Digital mammography. Right breast, cranio-caudal projection. Patient age 44.
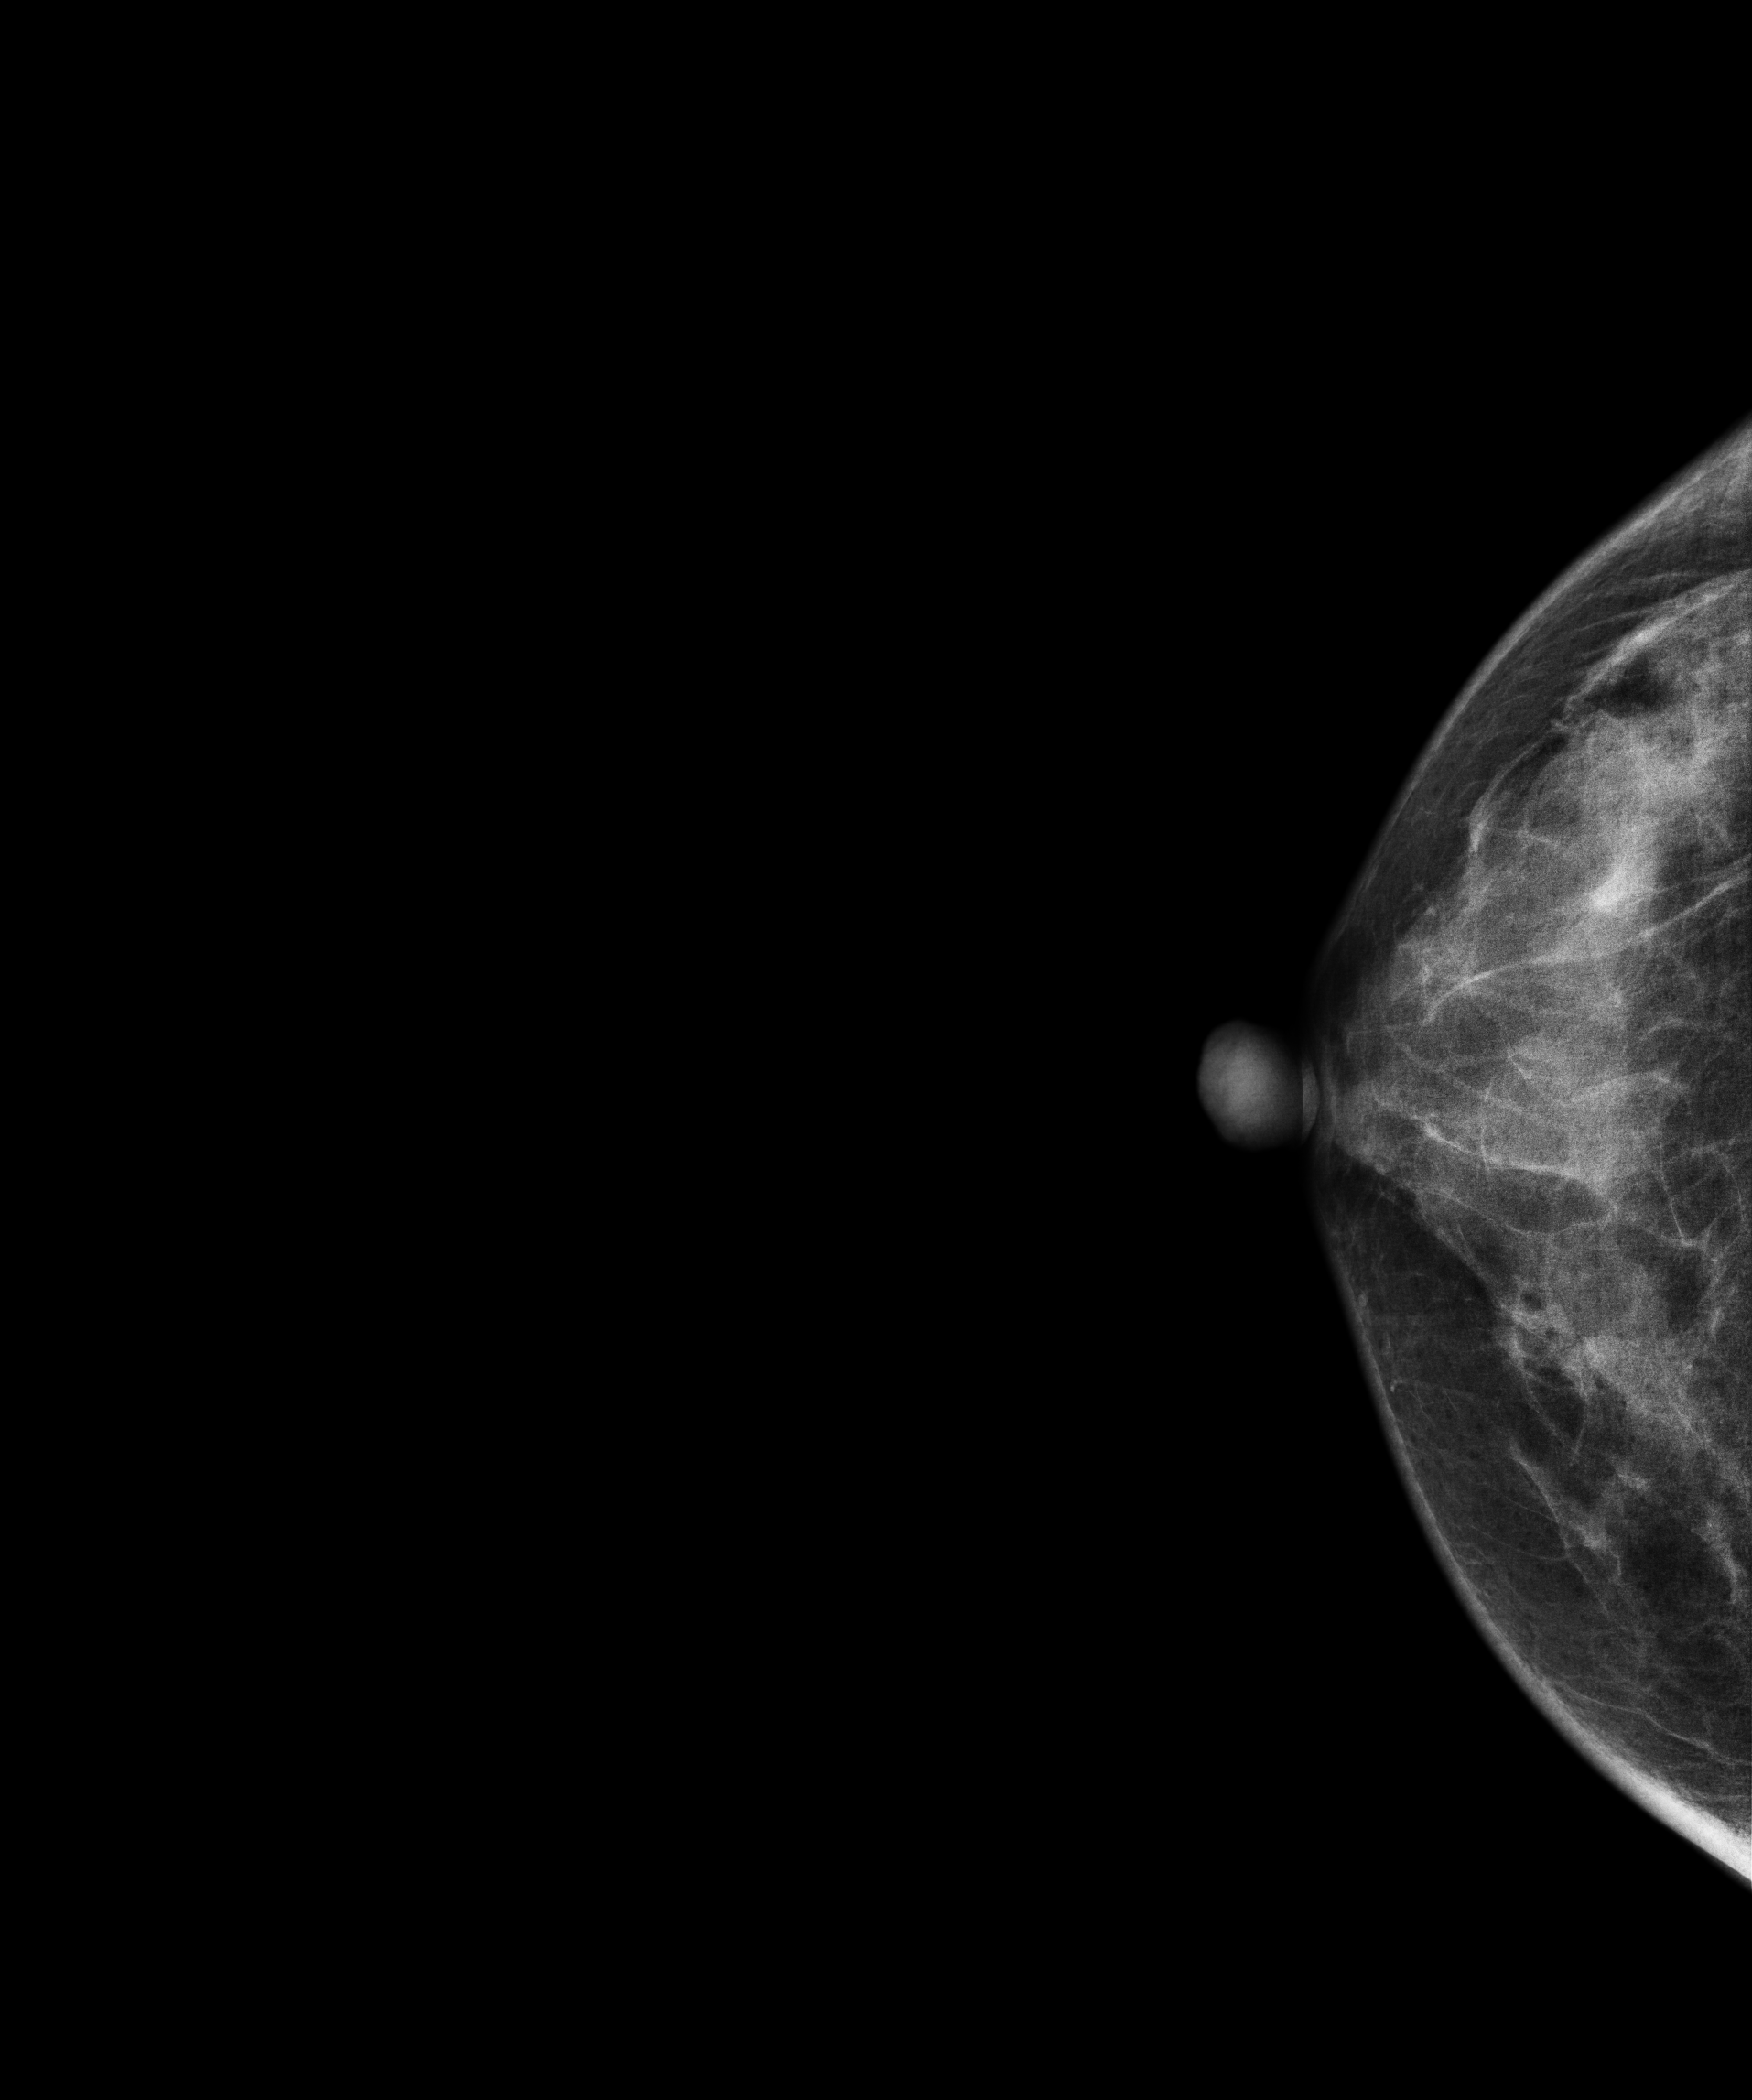
This breast has a mass and calcifications, biopsy-proven malignant. Molecular subtype: triple-negative.